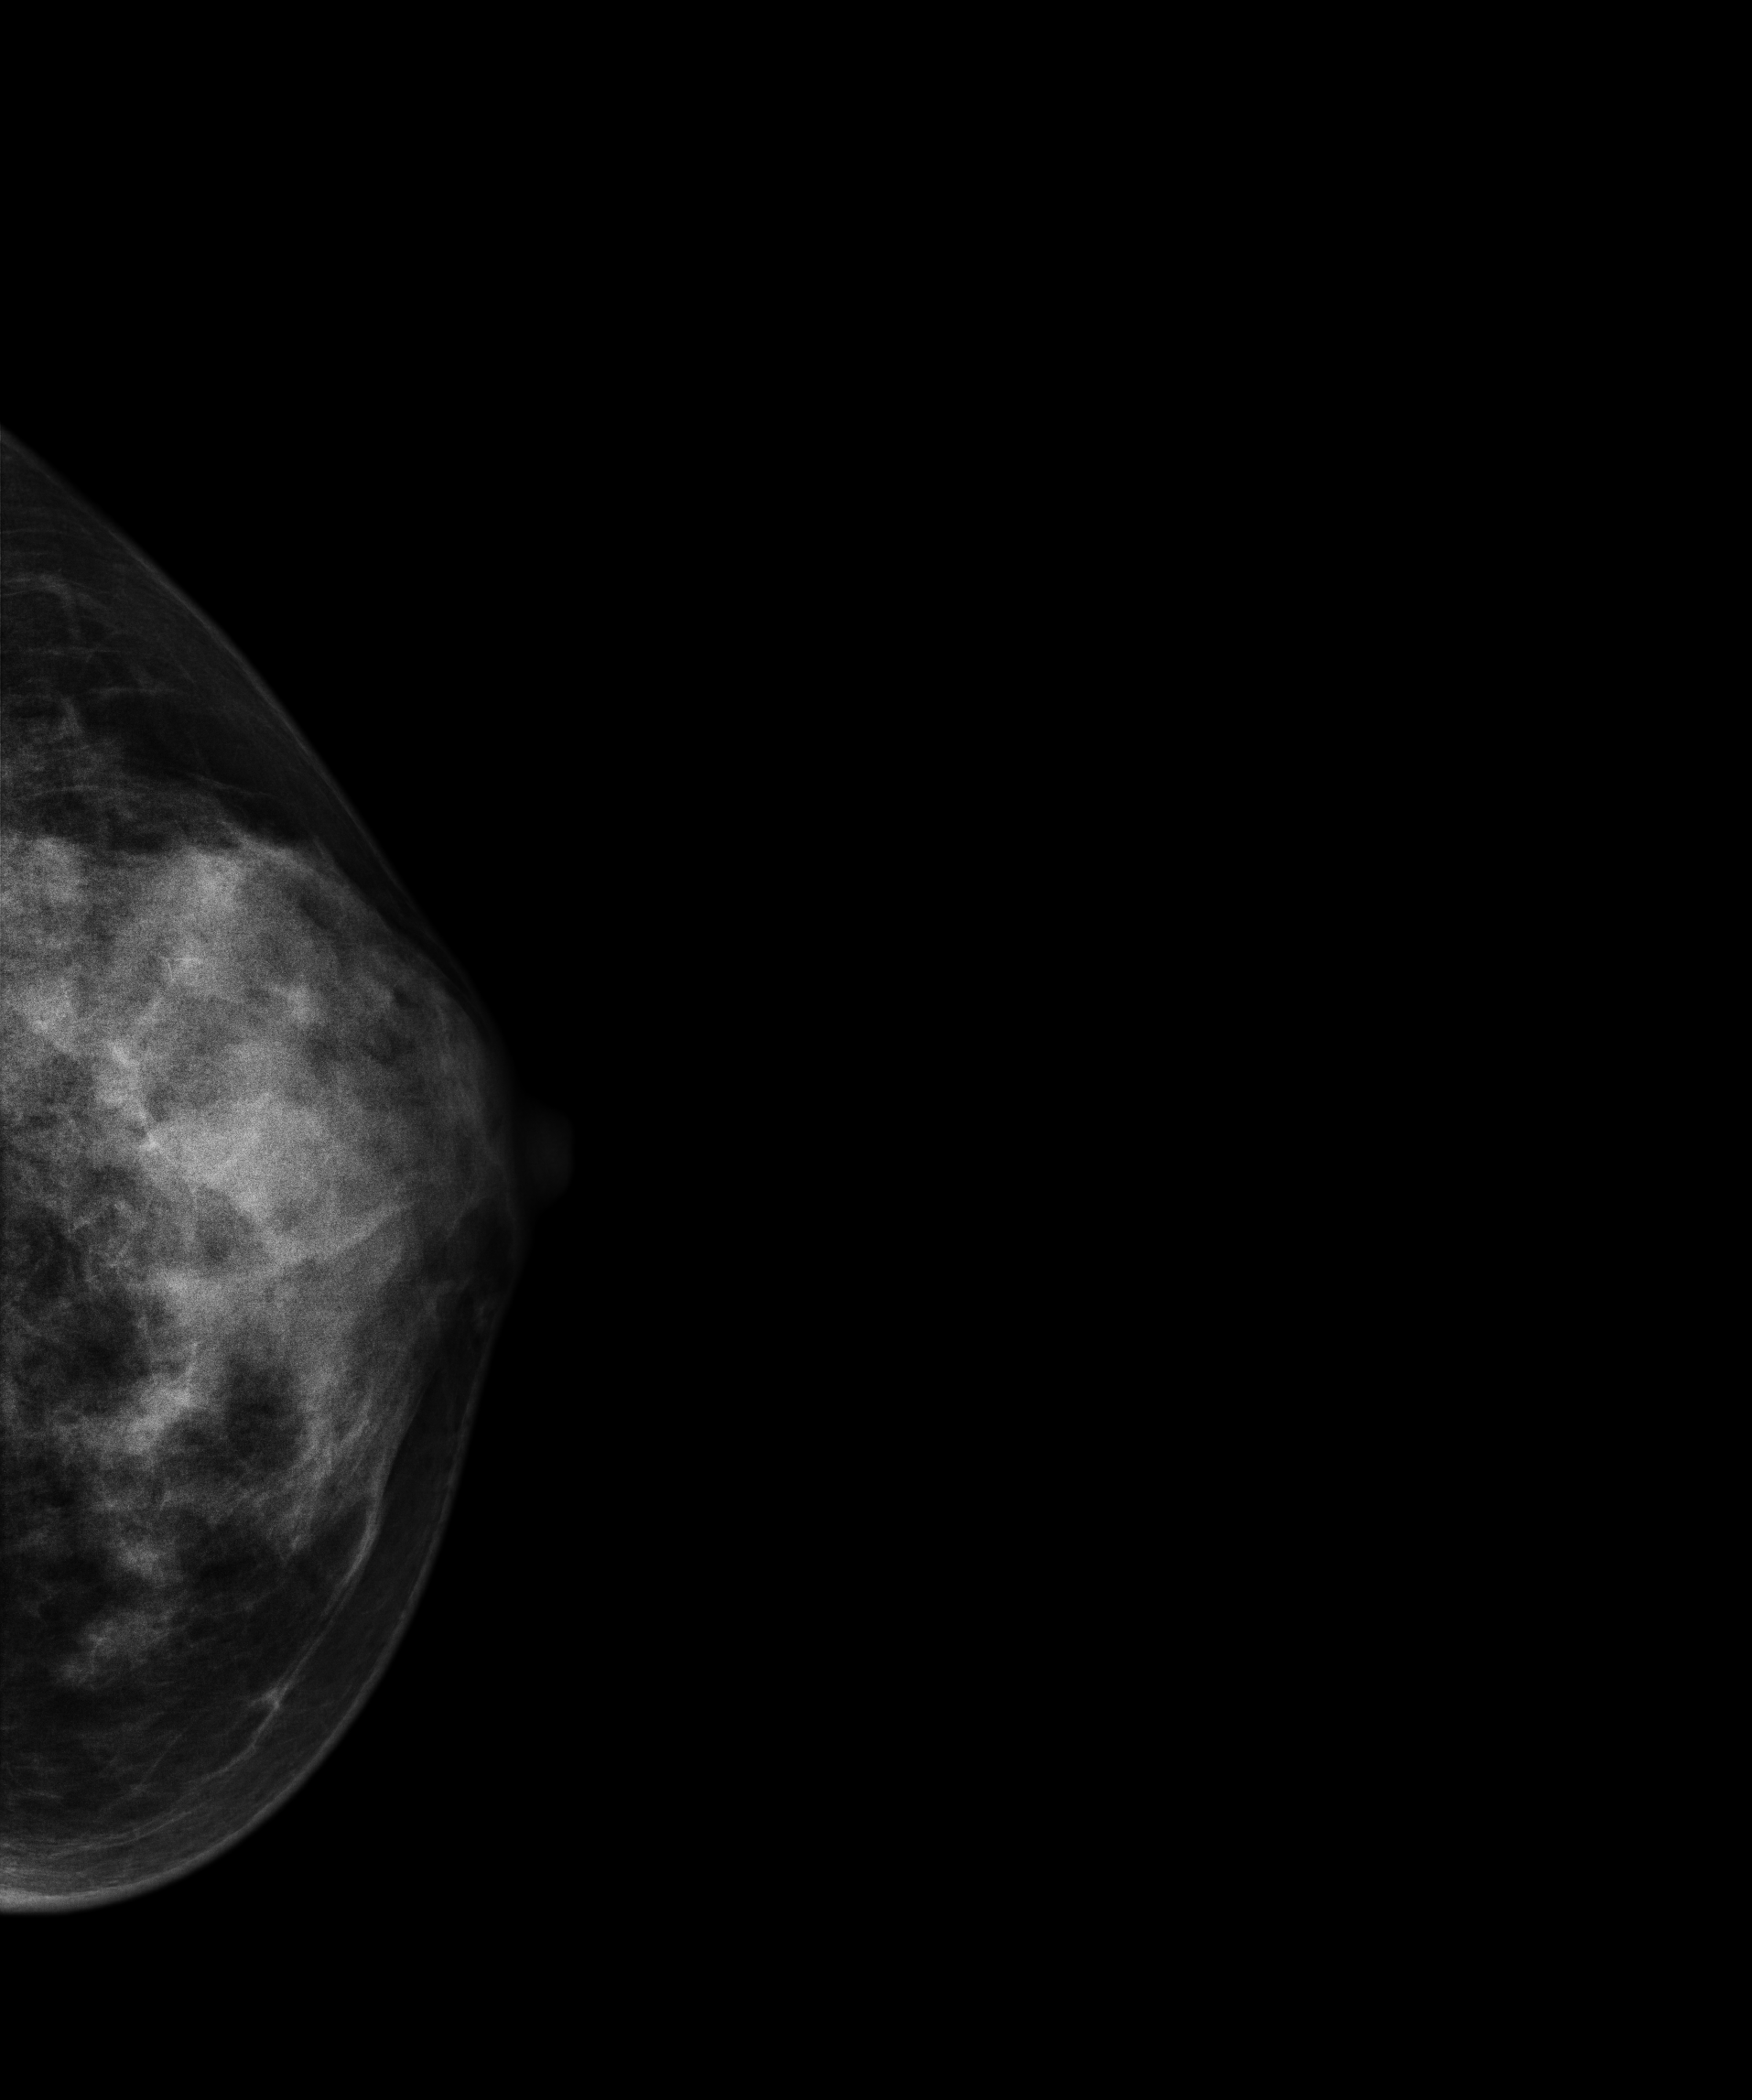
Mammogram, left breast, cranio-caudal view. Patient age 41.
This breast has a mass, biopsy-confirmed benign.